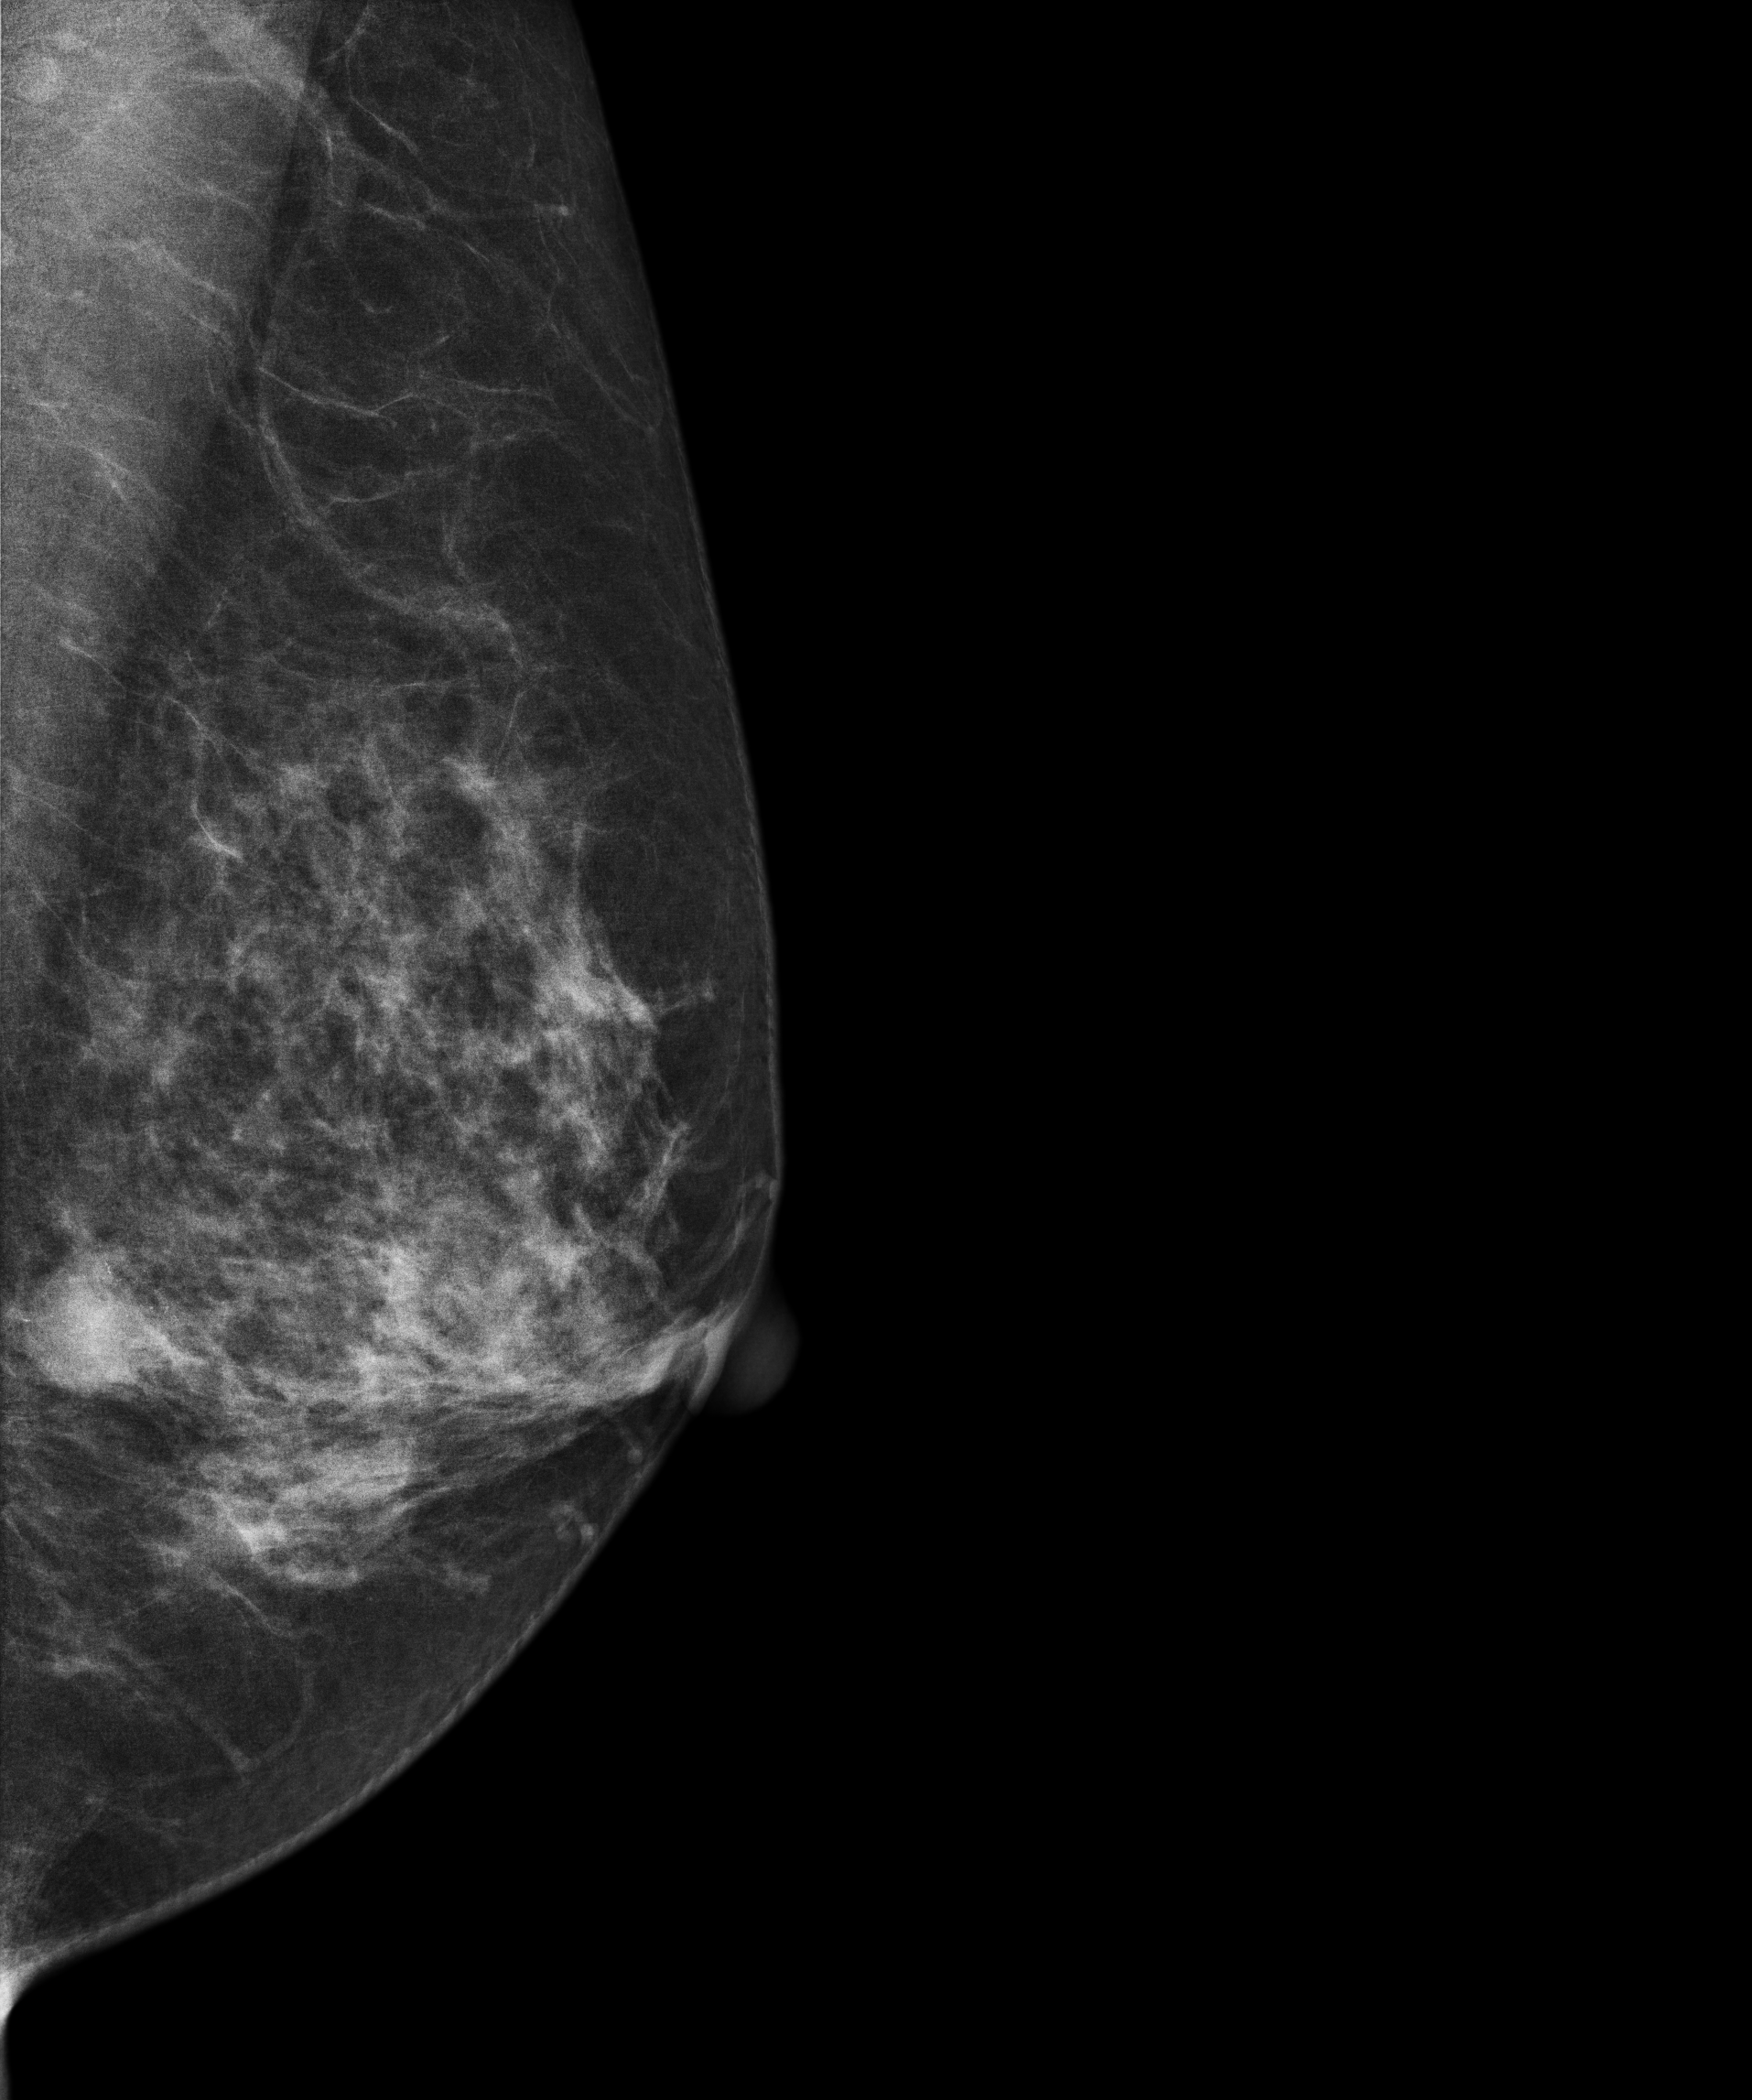
Digital mammography. Left breast, medio-lateral oblique projection. 58-year-old patient.
This breast has a mass and calcifications, pathology-confirmed malignant. Molecular subtype: luminal B.